Cranio-caudal mammogram of the left breast. 75-year-old patient.
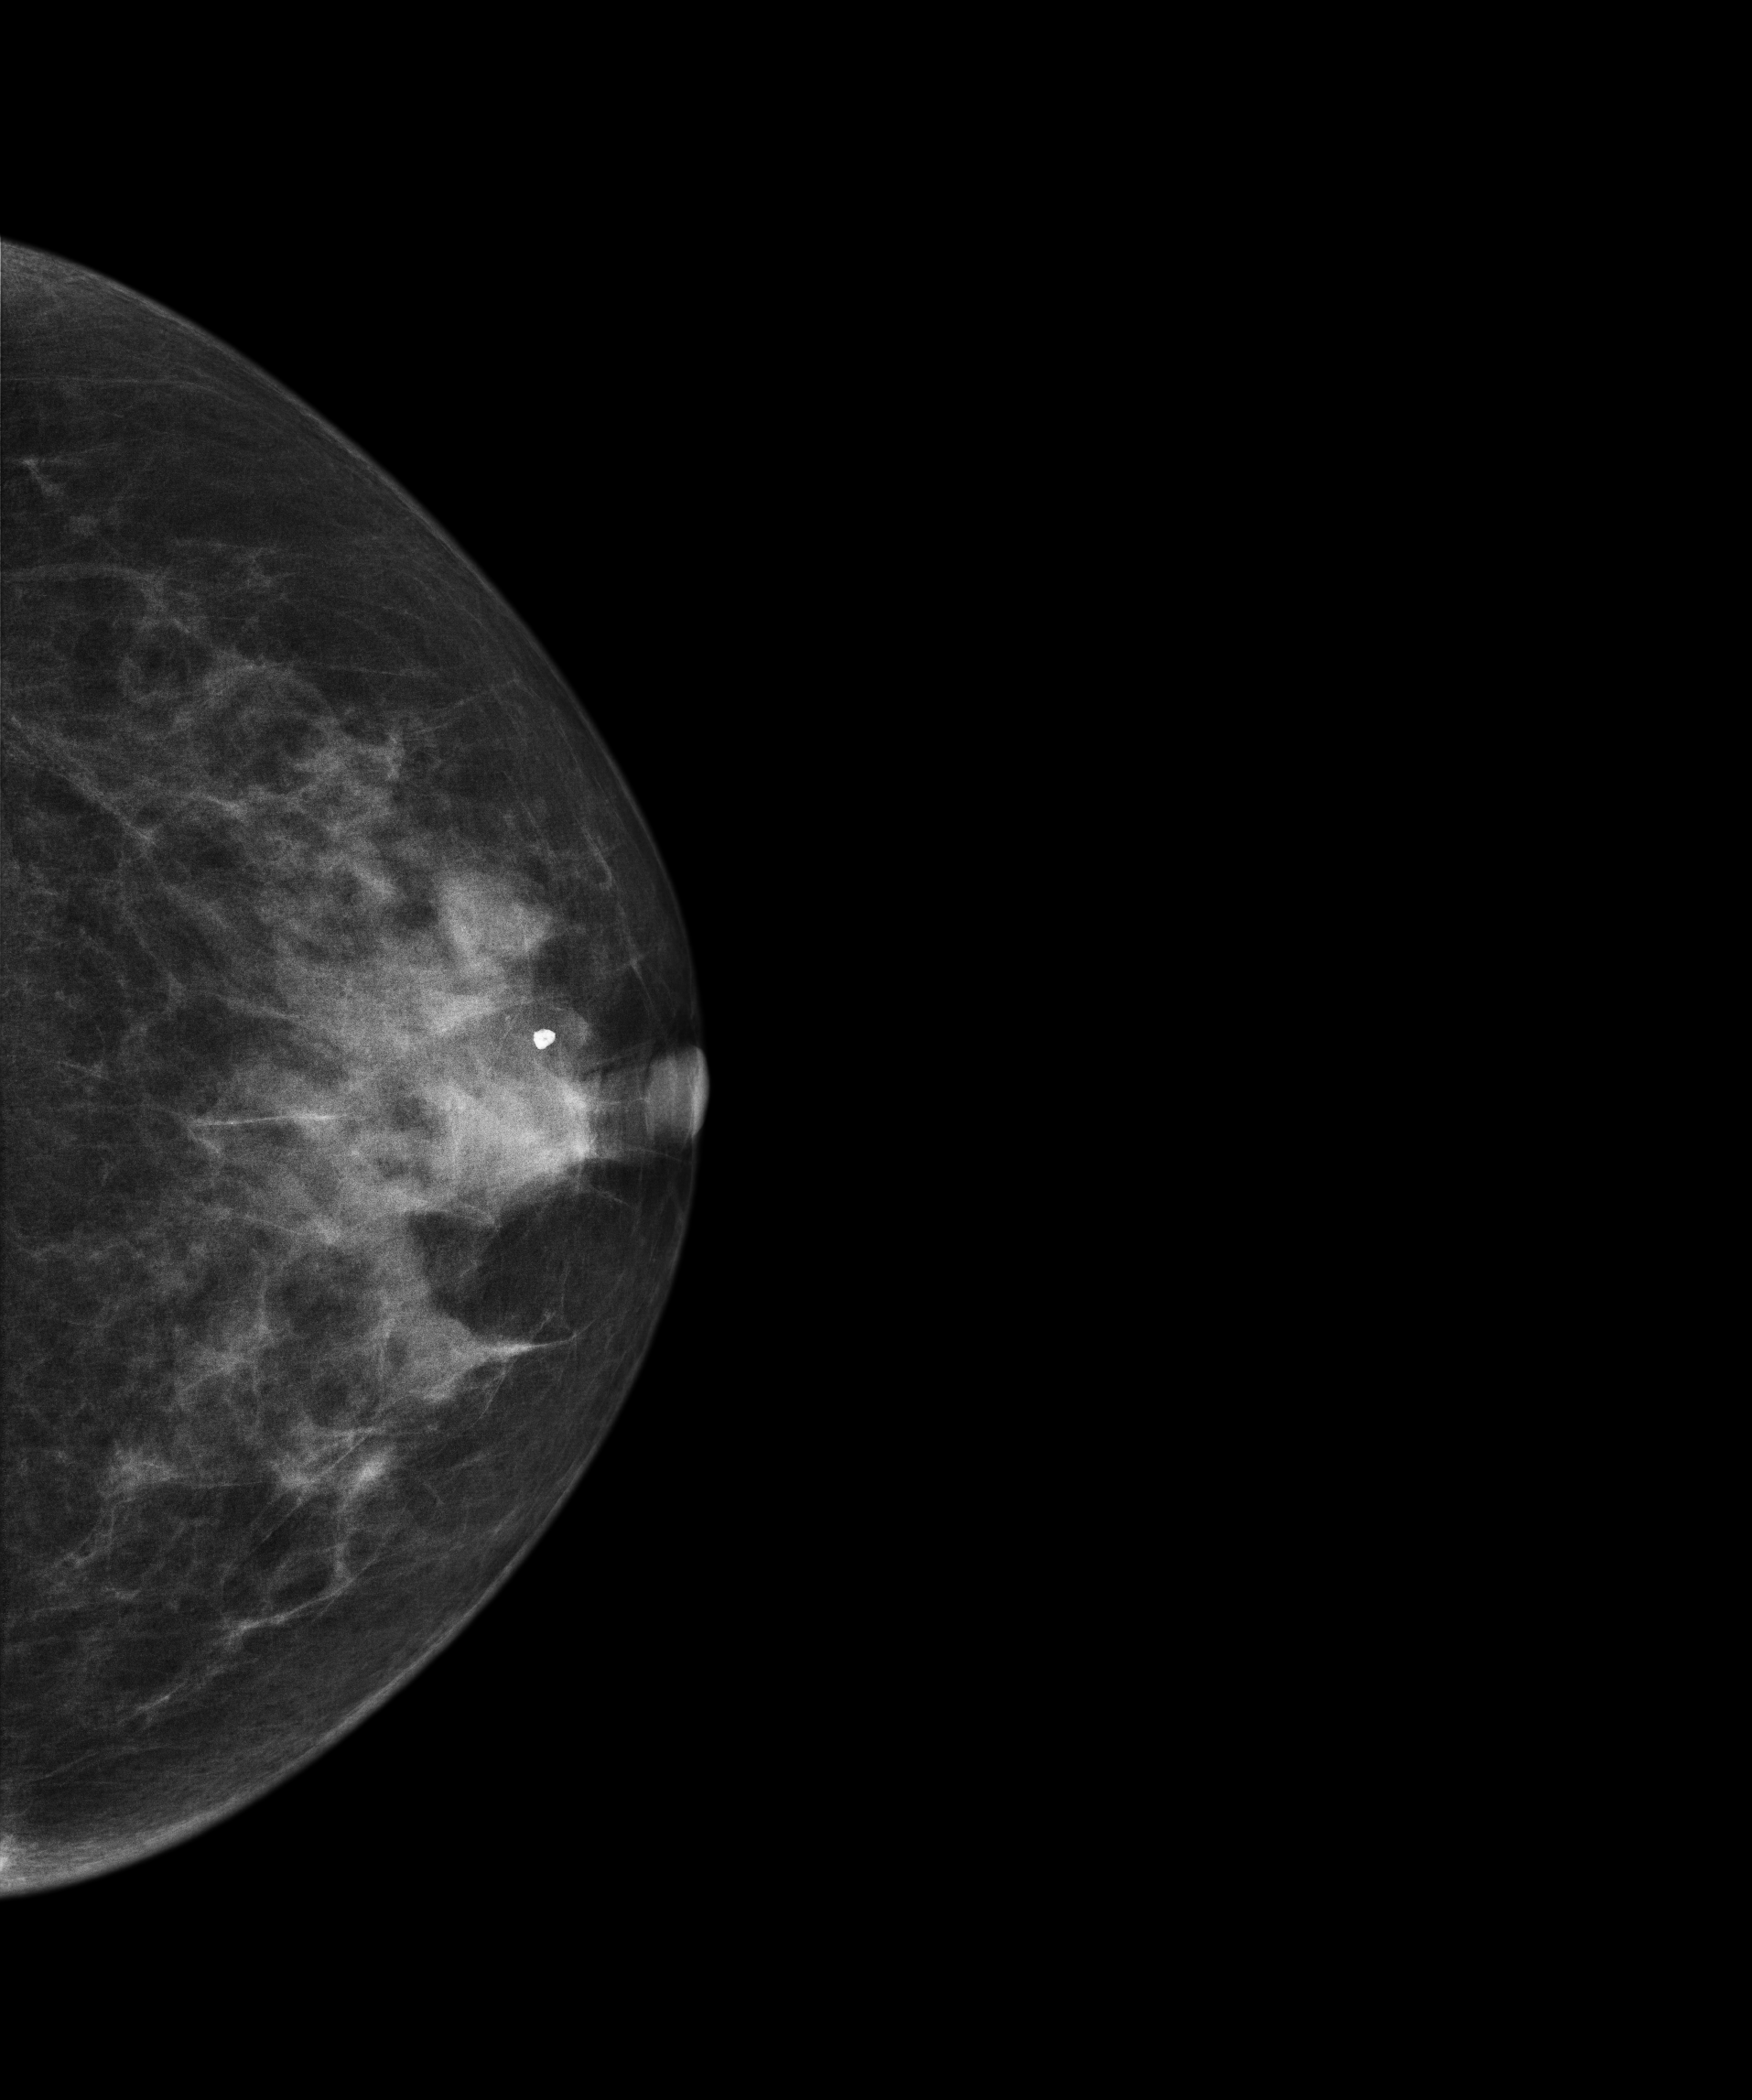
Contralateral breast — no documented abnormality on this side.